Cranio-caudal mammogram of the right breast. 43 y/o patient.
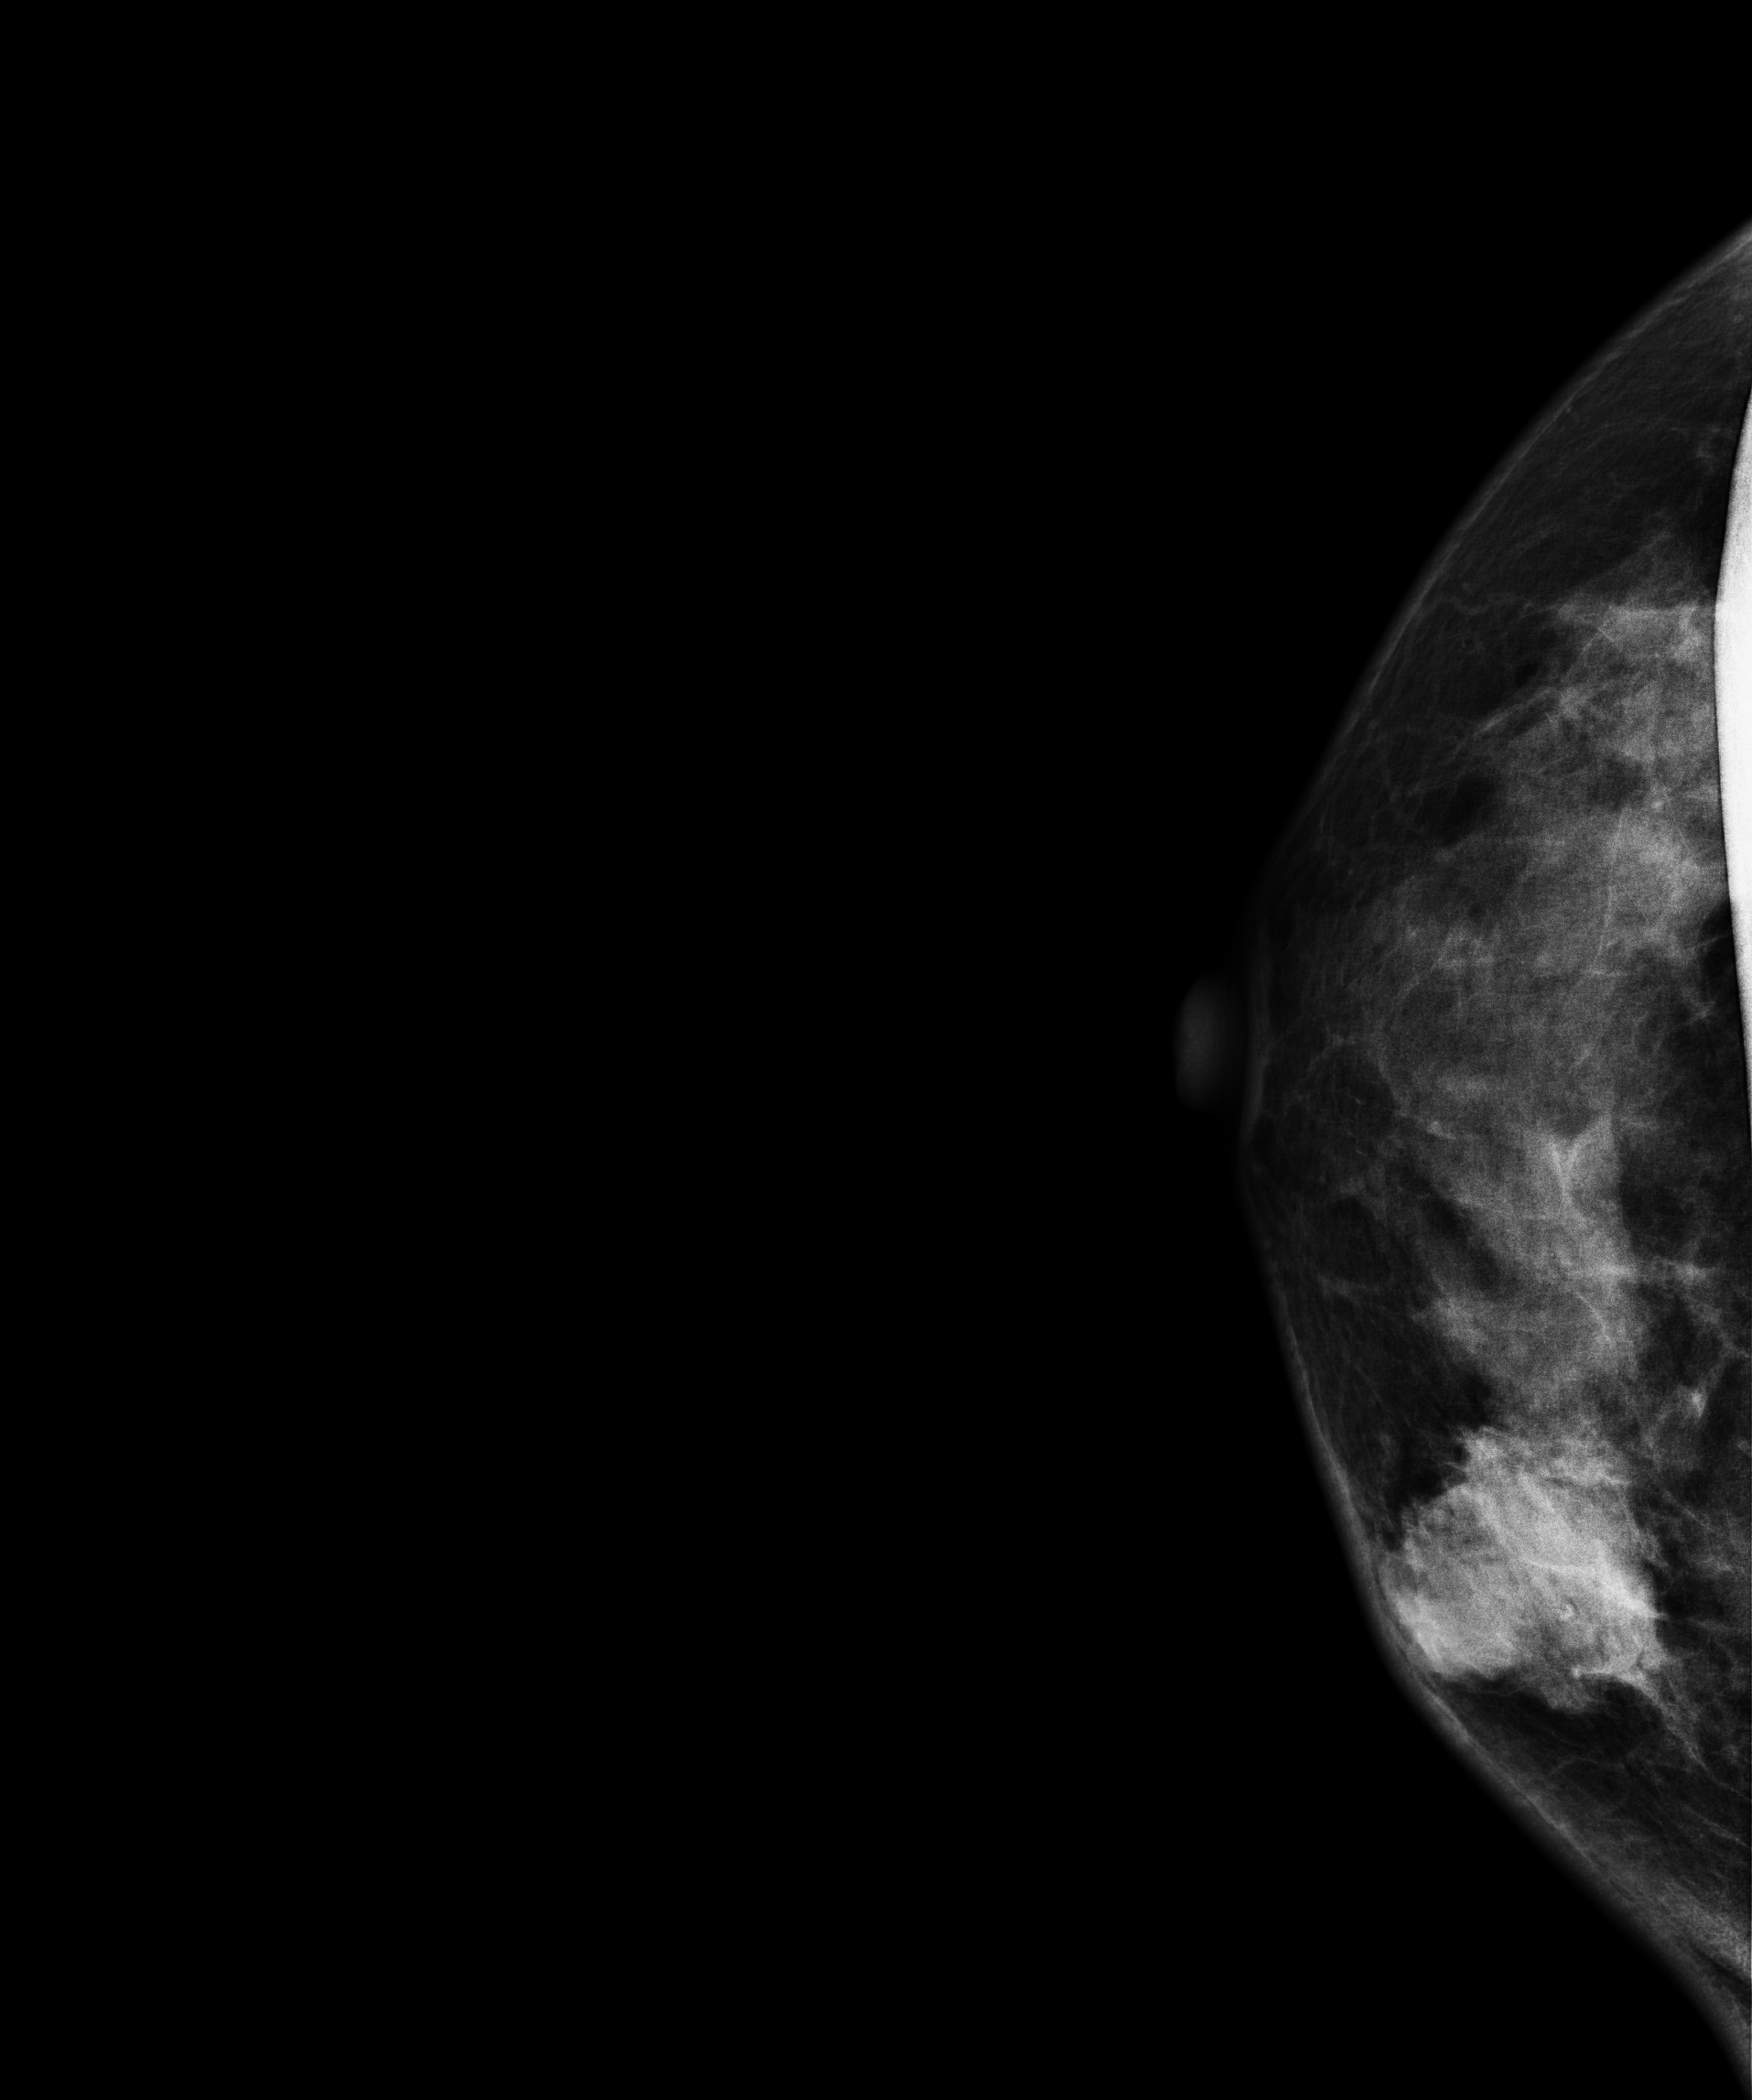
This breast has a mass, histologically confirmed malignant.